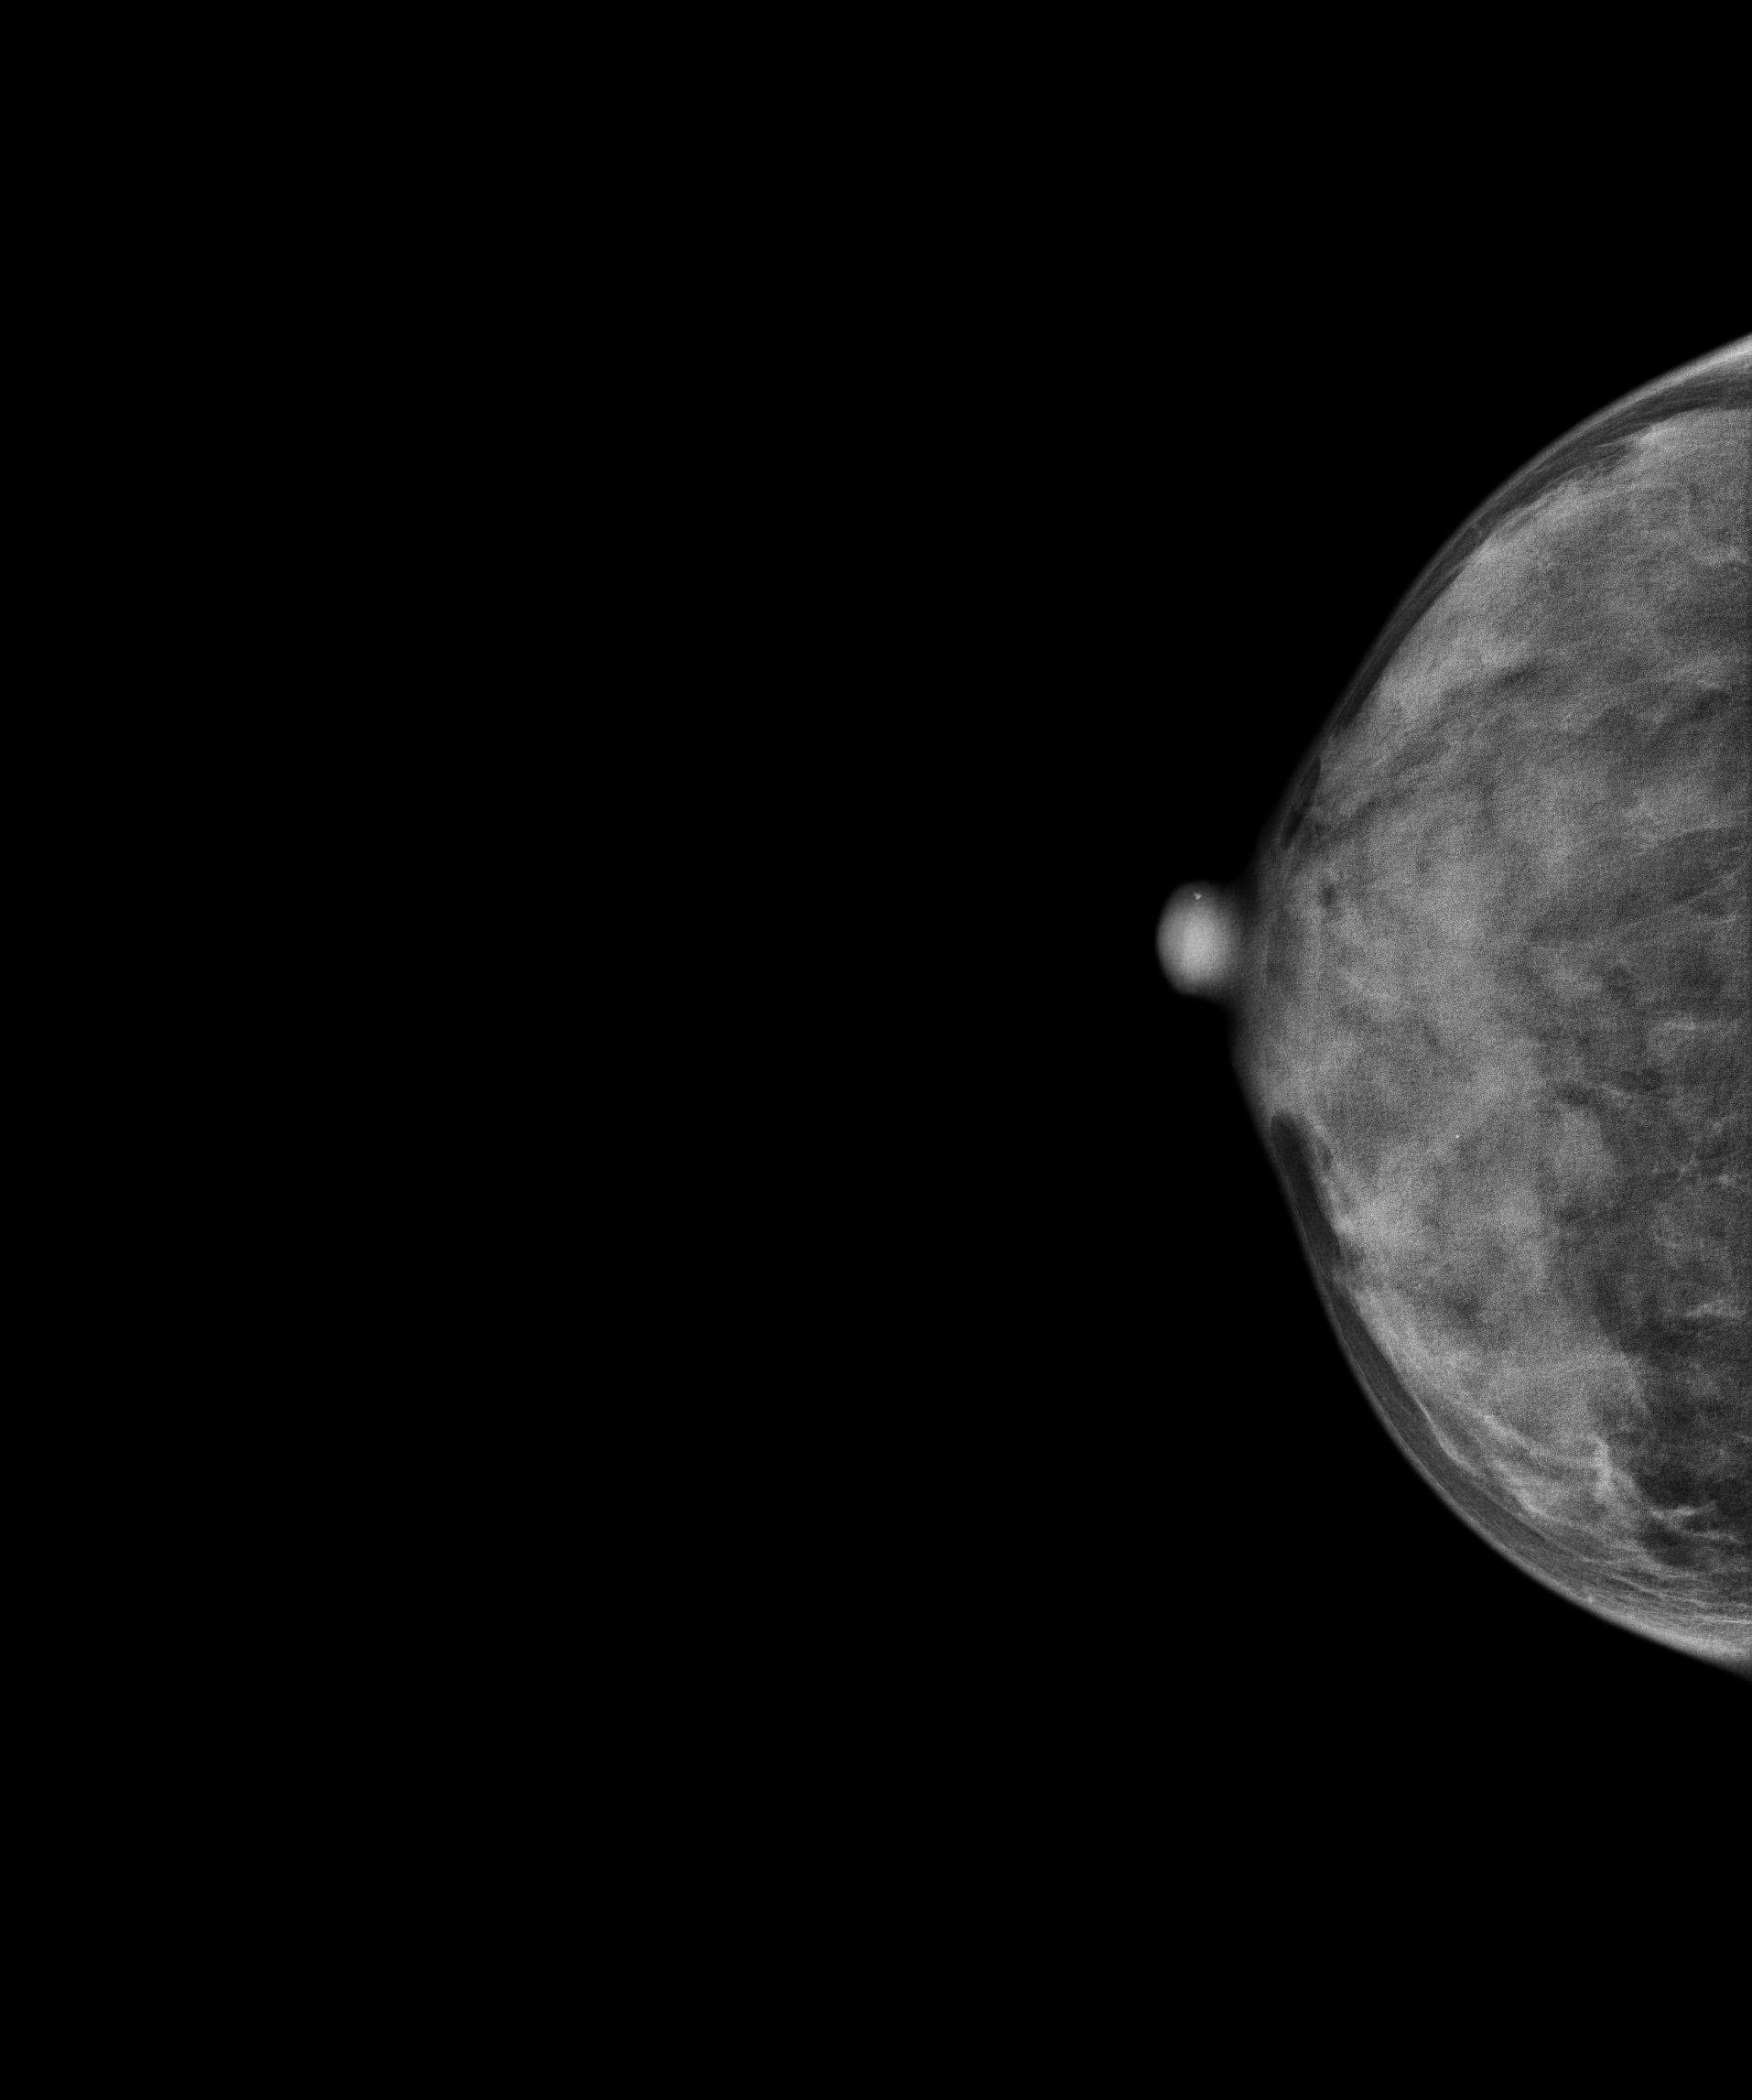
Digital mammography. Right breast, CC projection. 50-year-old patient.
Contralateral breast — no documented abnormality on this side.